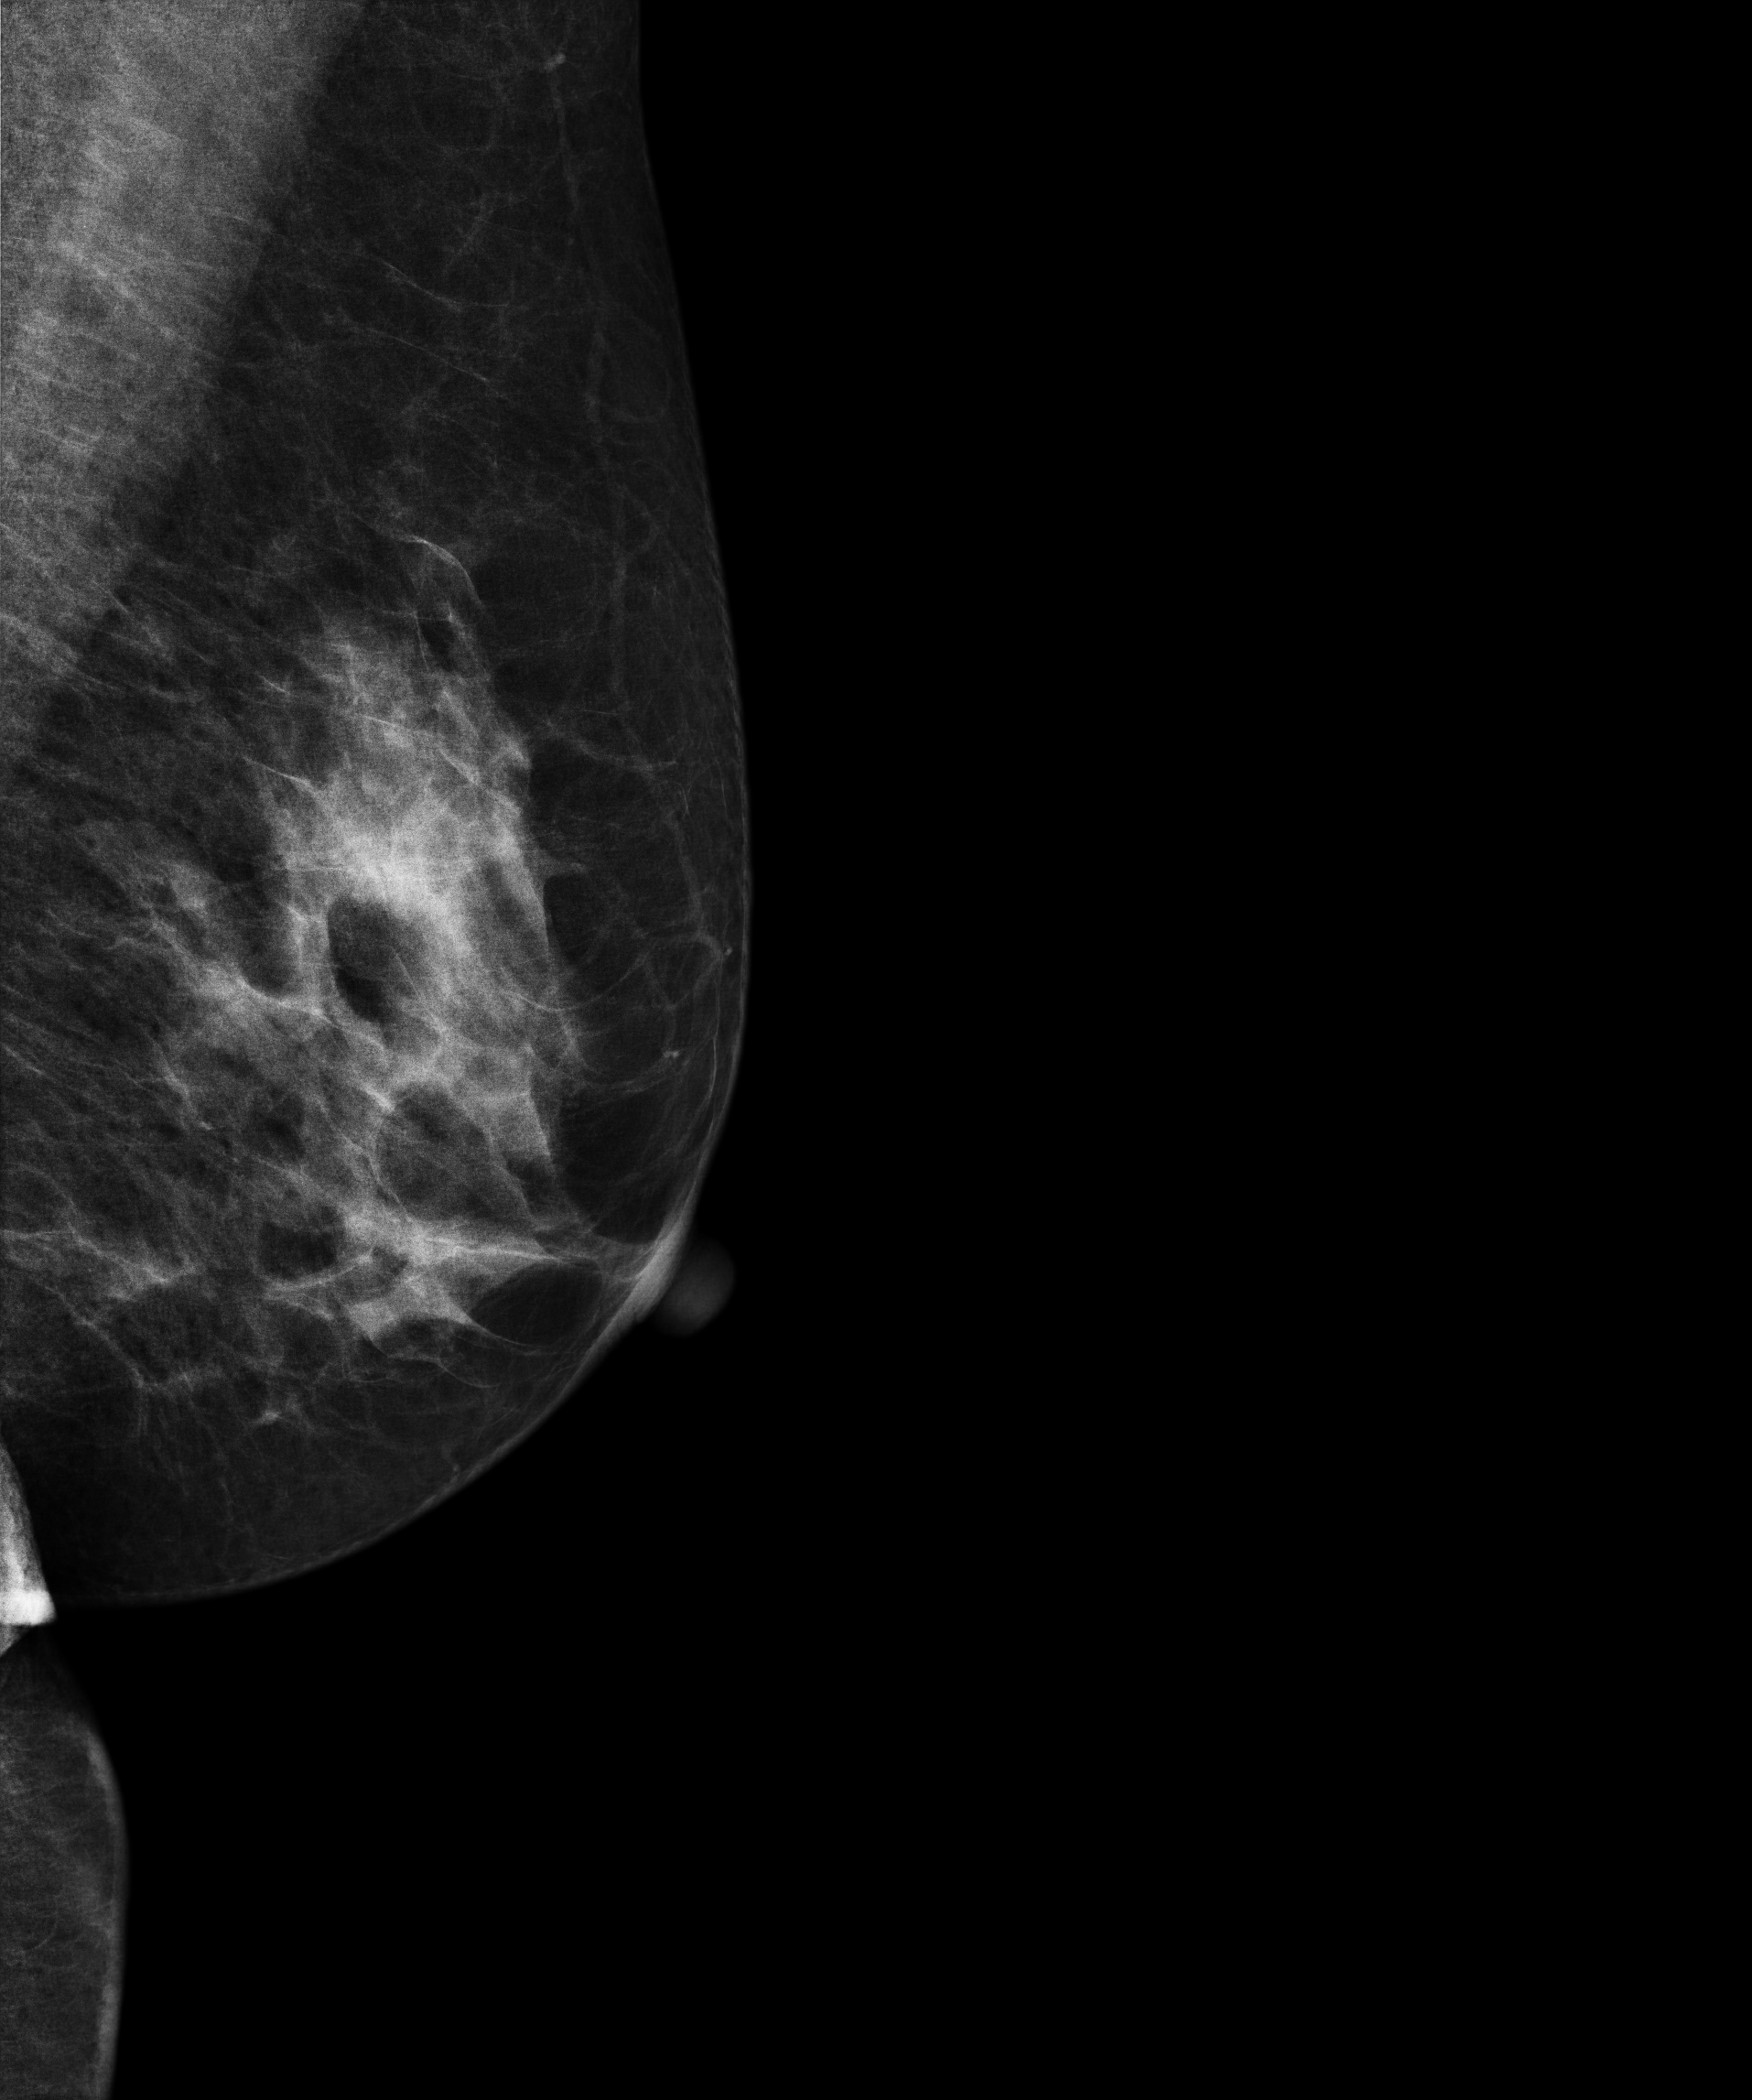
Digital mammography. Left breast, MLO projection. 51 y/o patient.
Contralateral breast — no documented abnormality on this side.